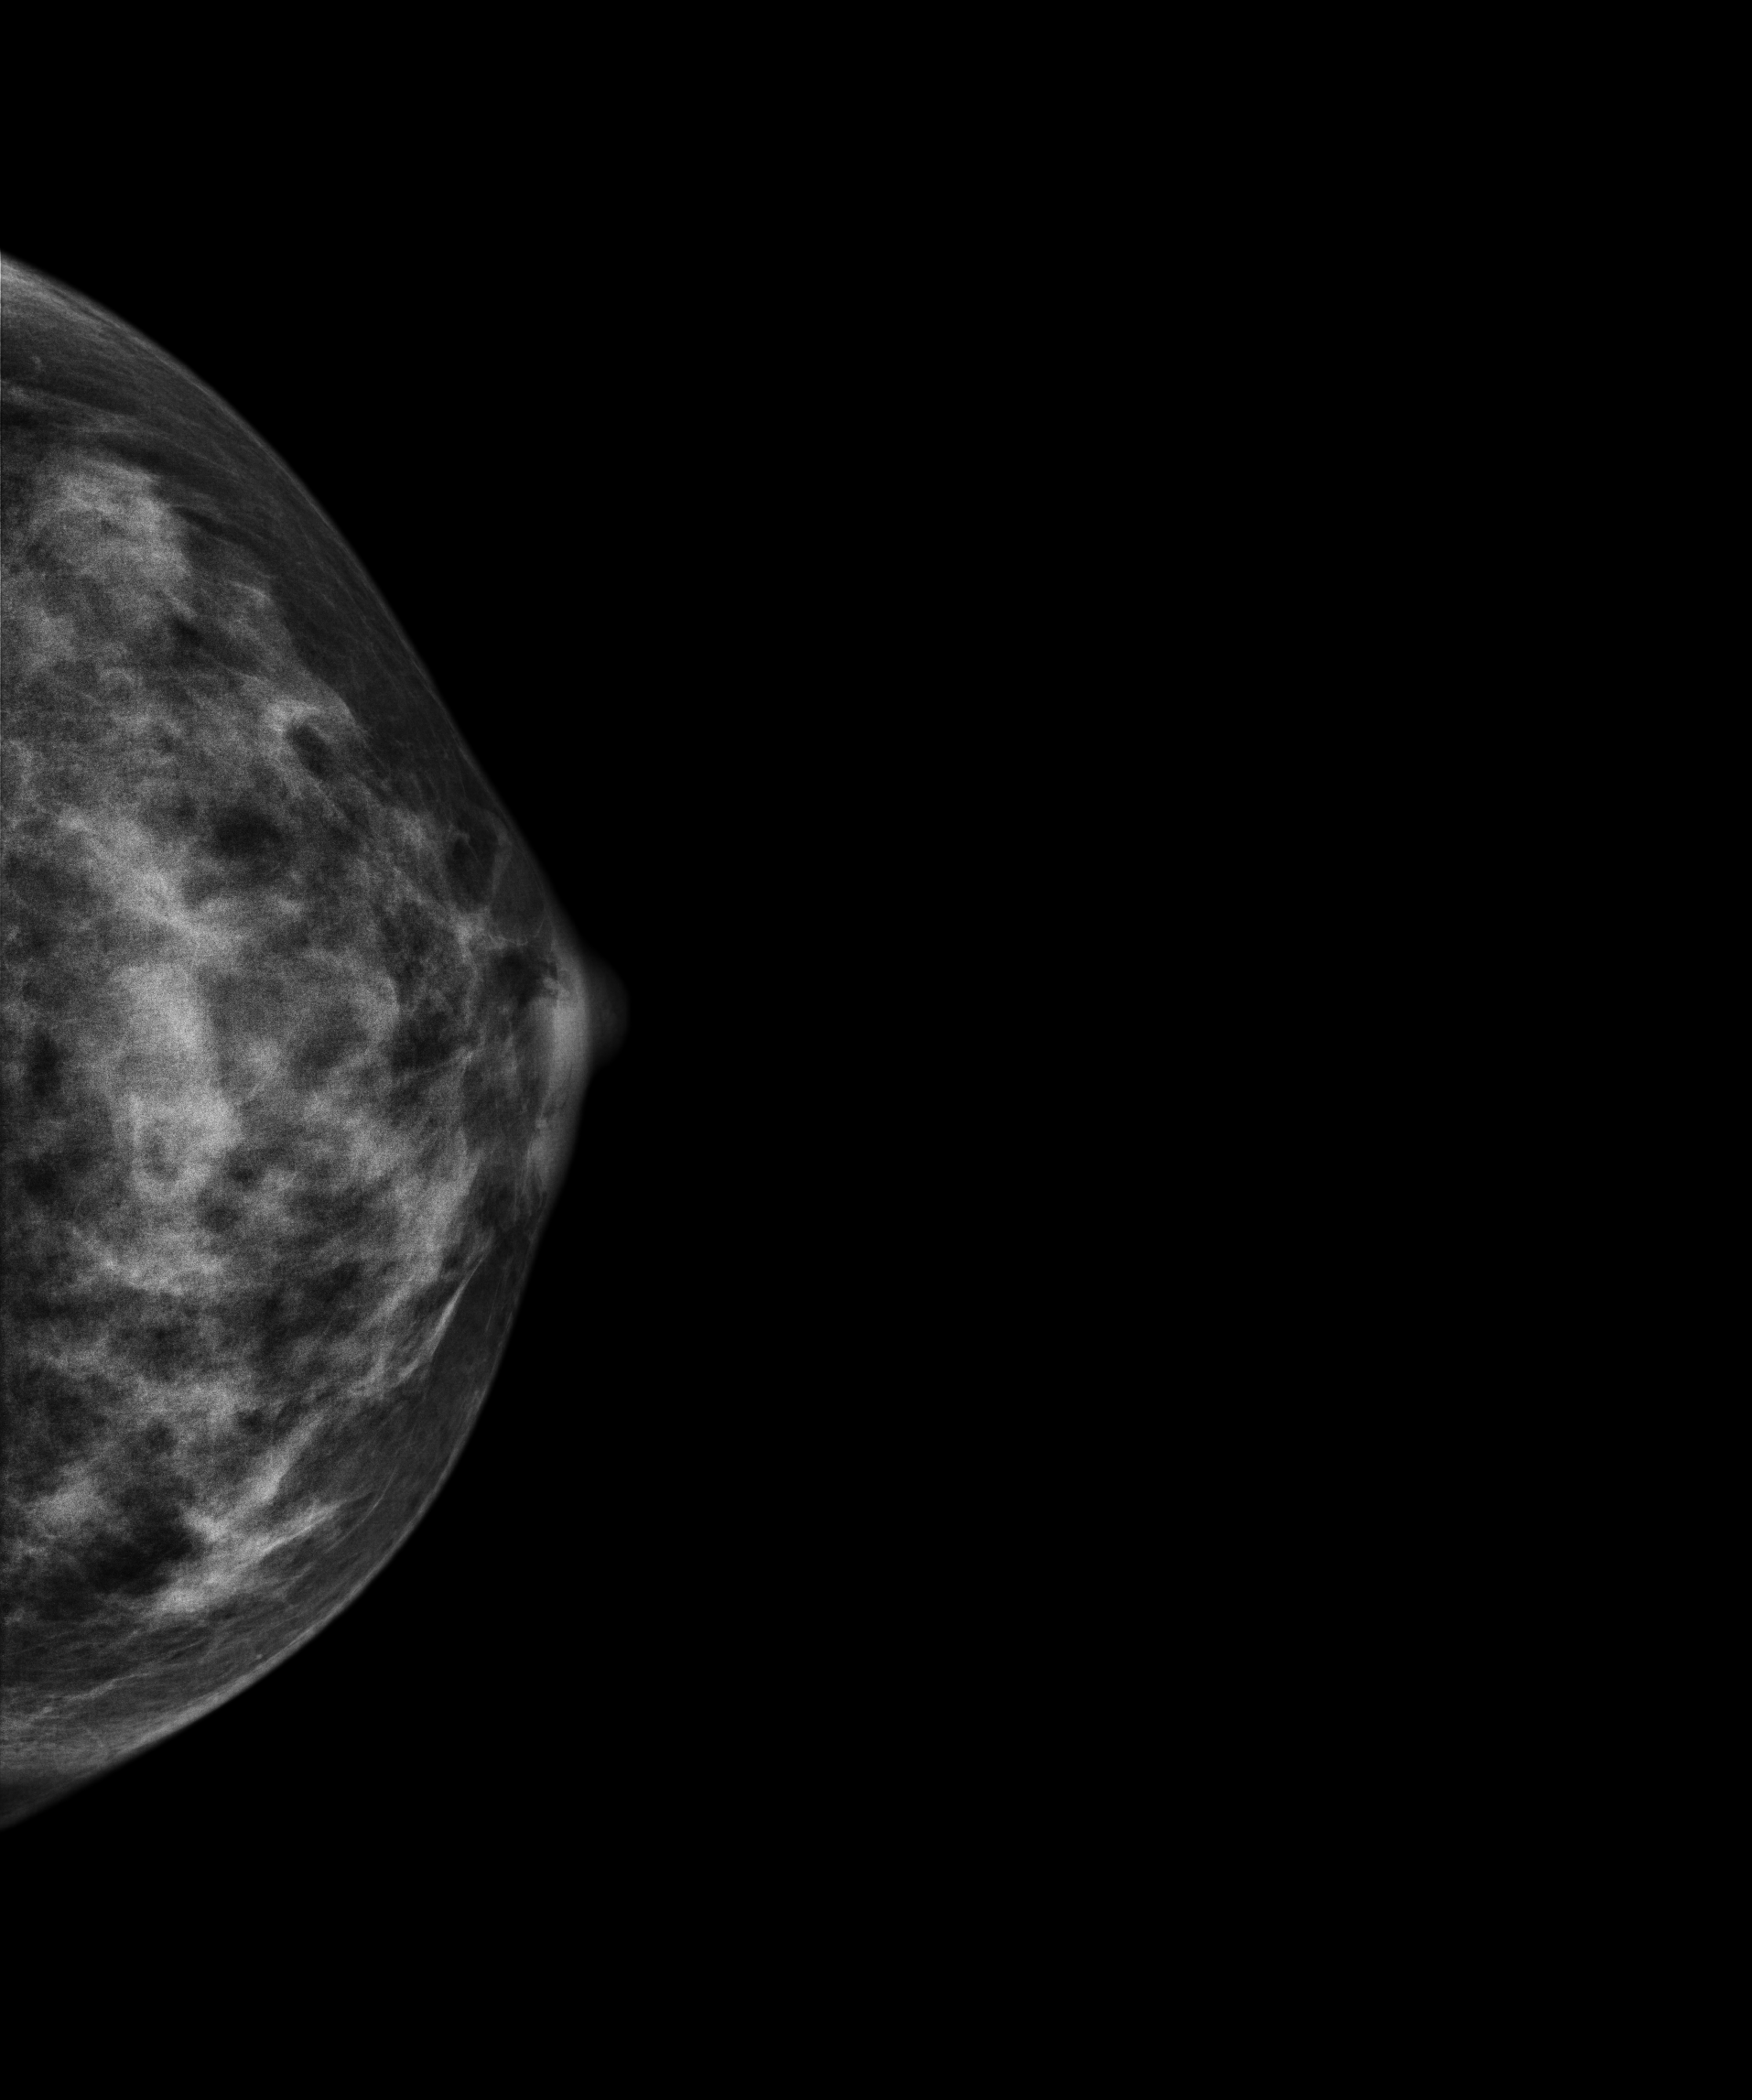
Mammogram, left breast, CC view. 46-year-old patient.
Contralateral breast — no documented abnormality on this side.